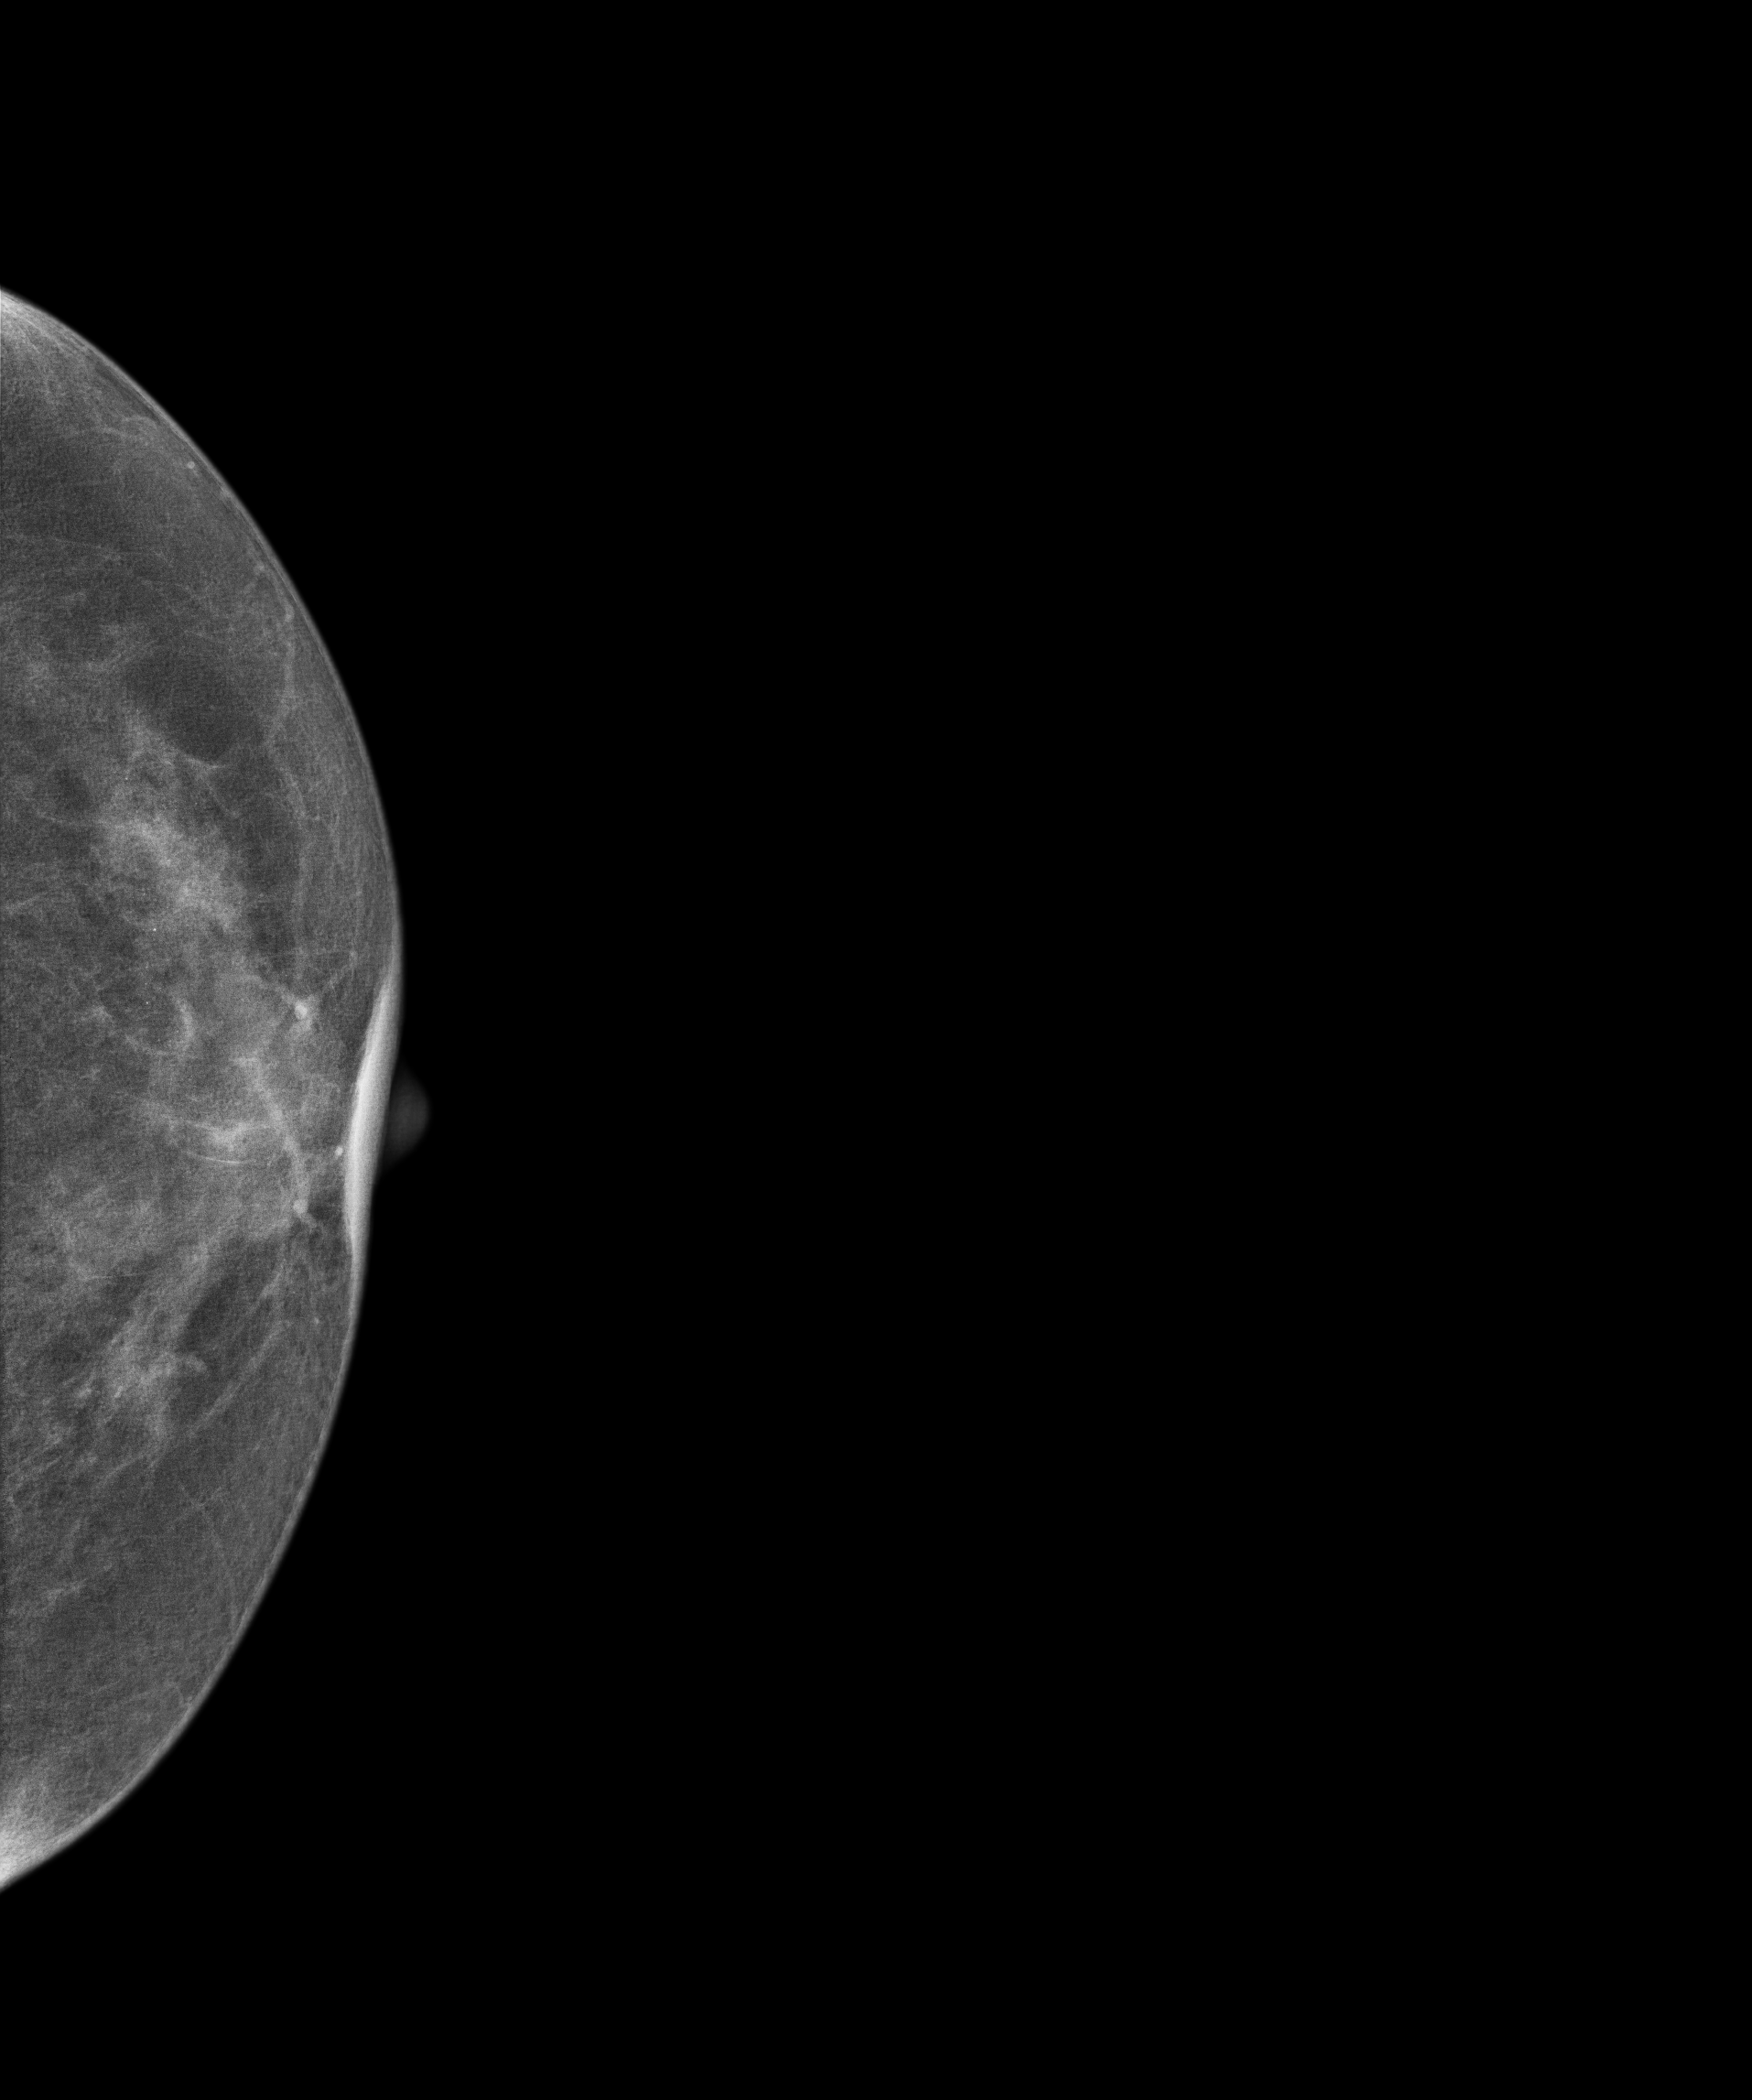
Mammogram, left breast, cranio-caudal view. 69 y/o patient.
Contralateral breast — no documented abnormality on this side.